Mammogram, right breast, cranio-caudal view. 32 y/o patient.
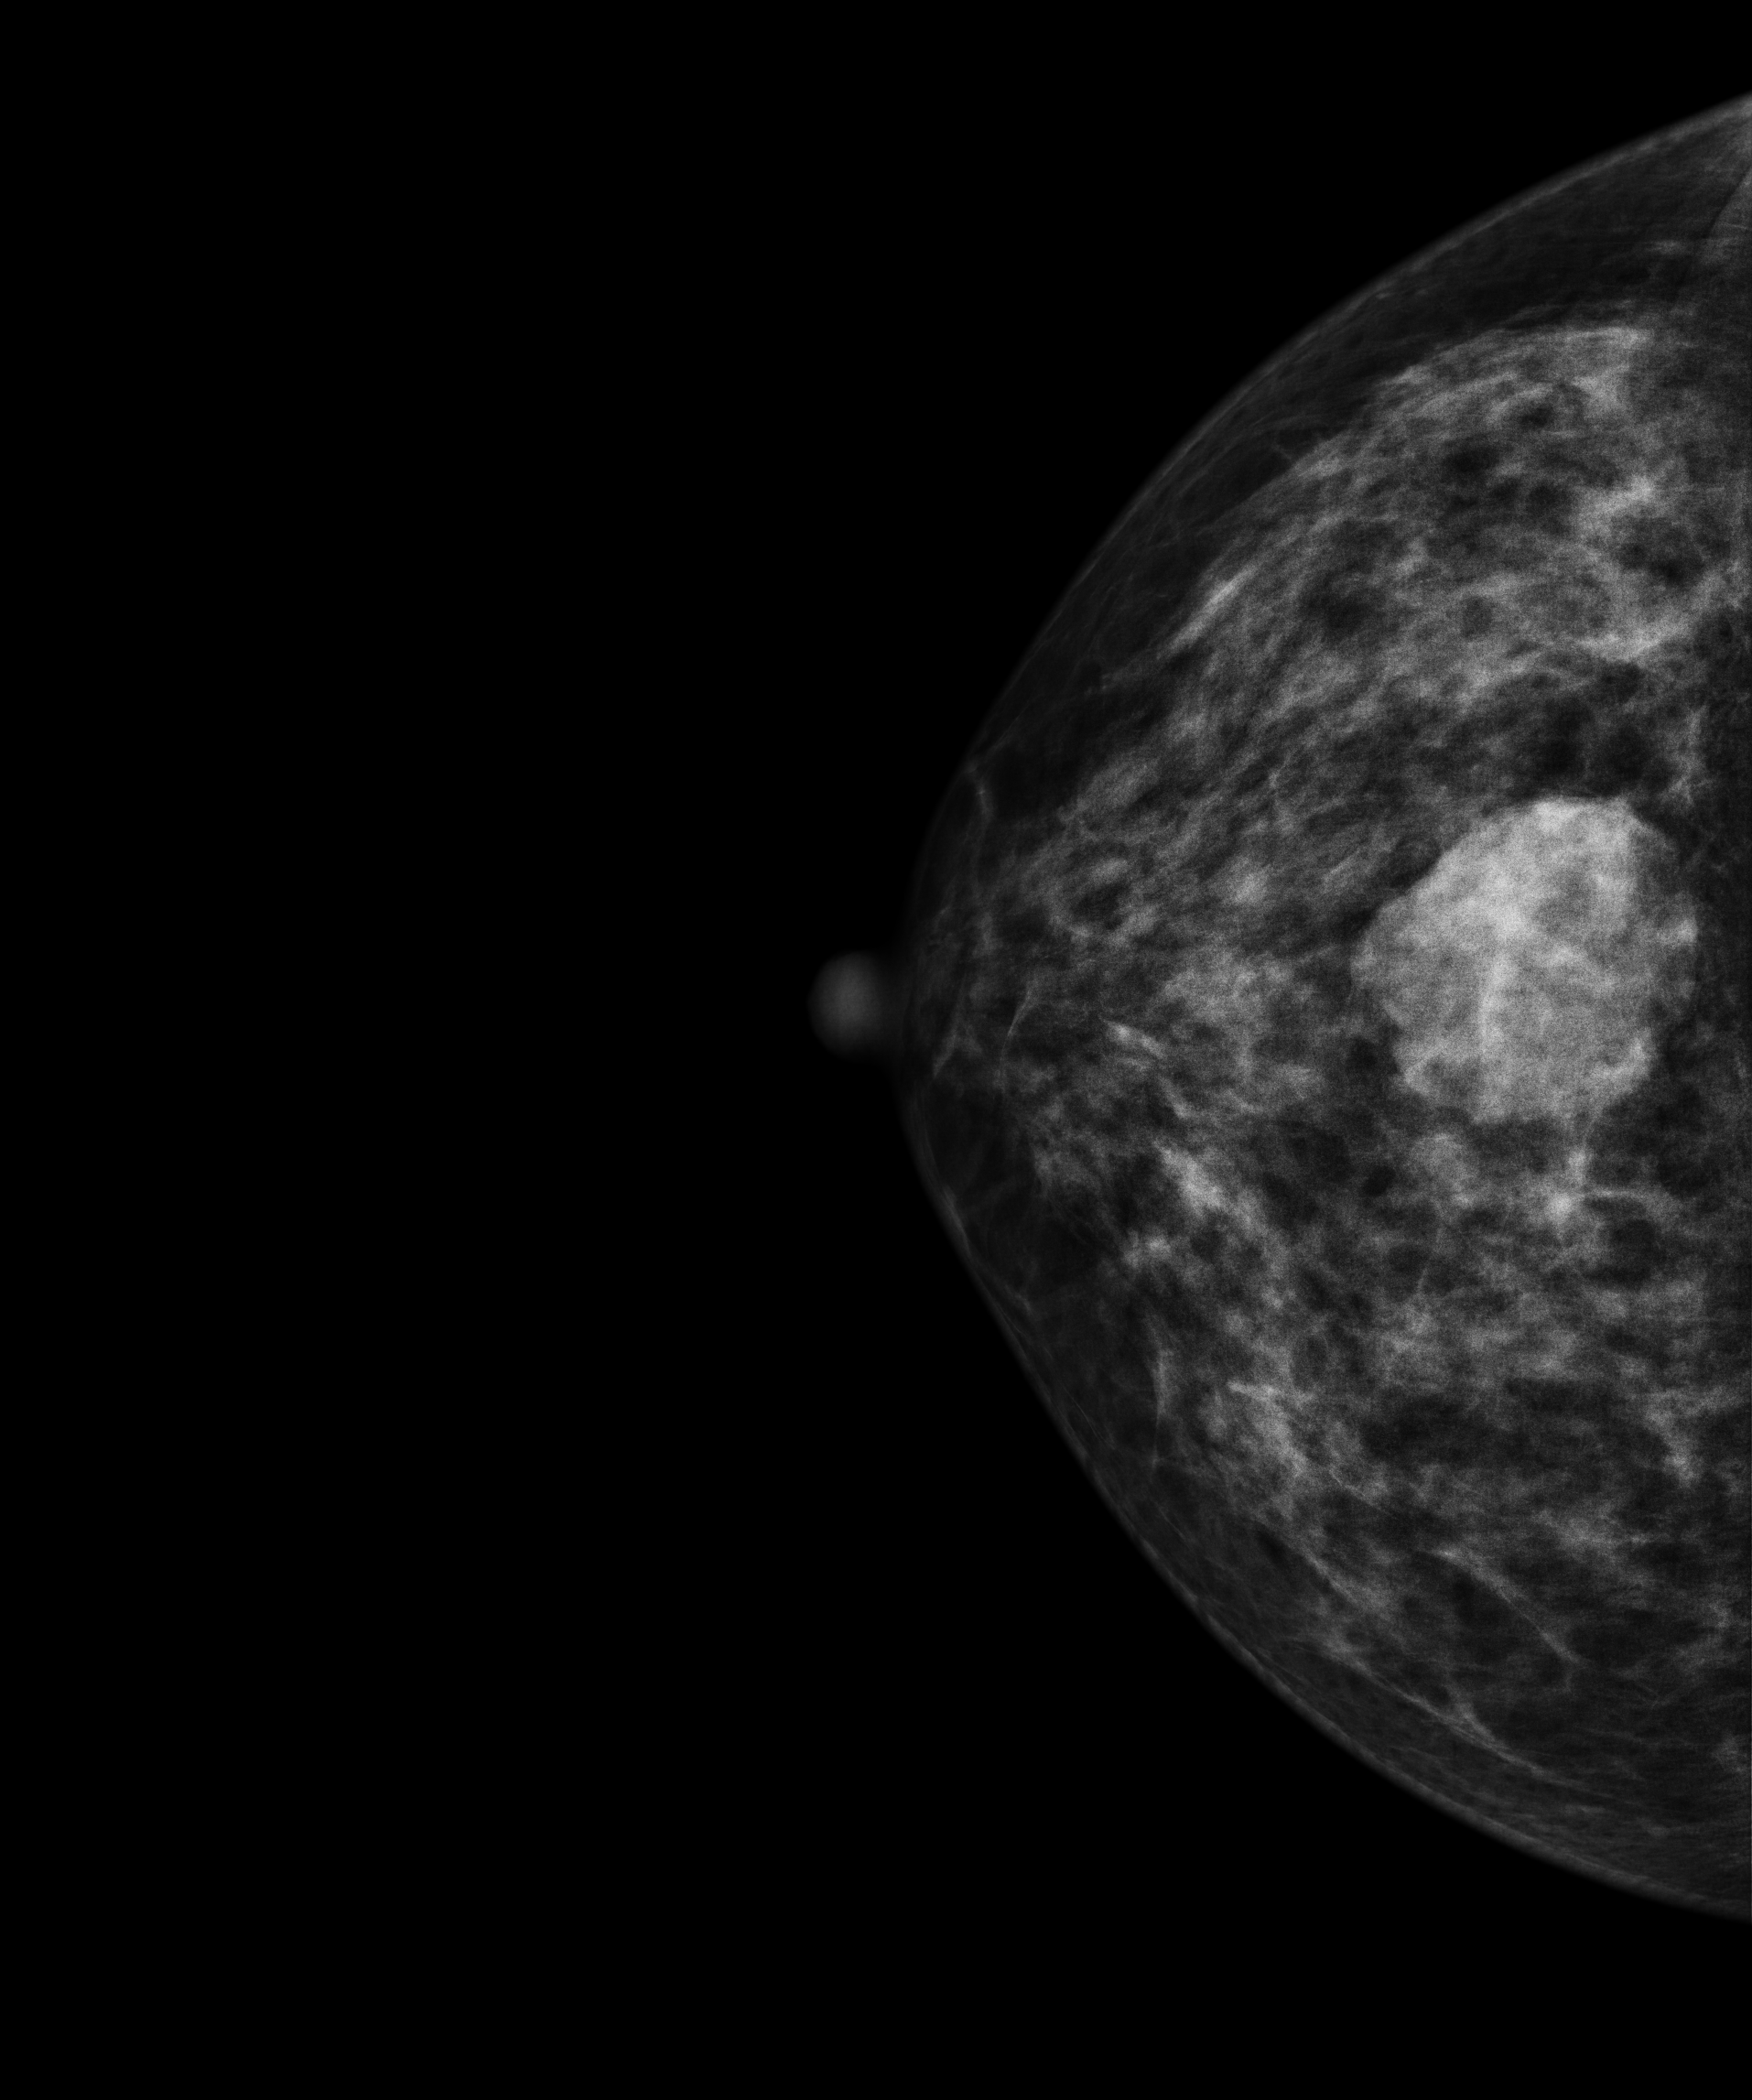
This breast has a mass, biopsy-confirmed benign.